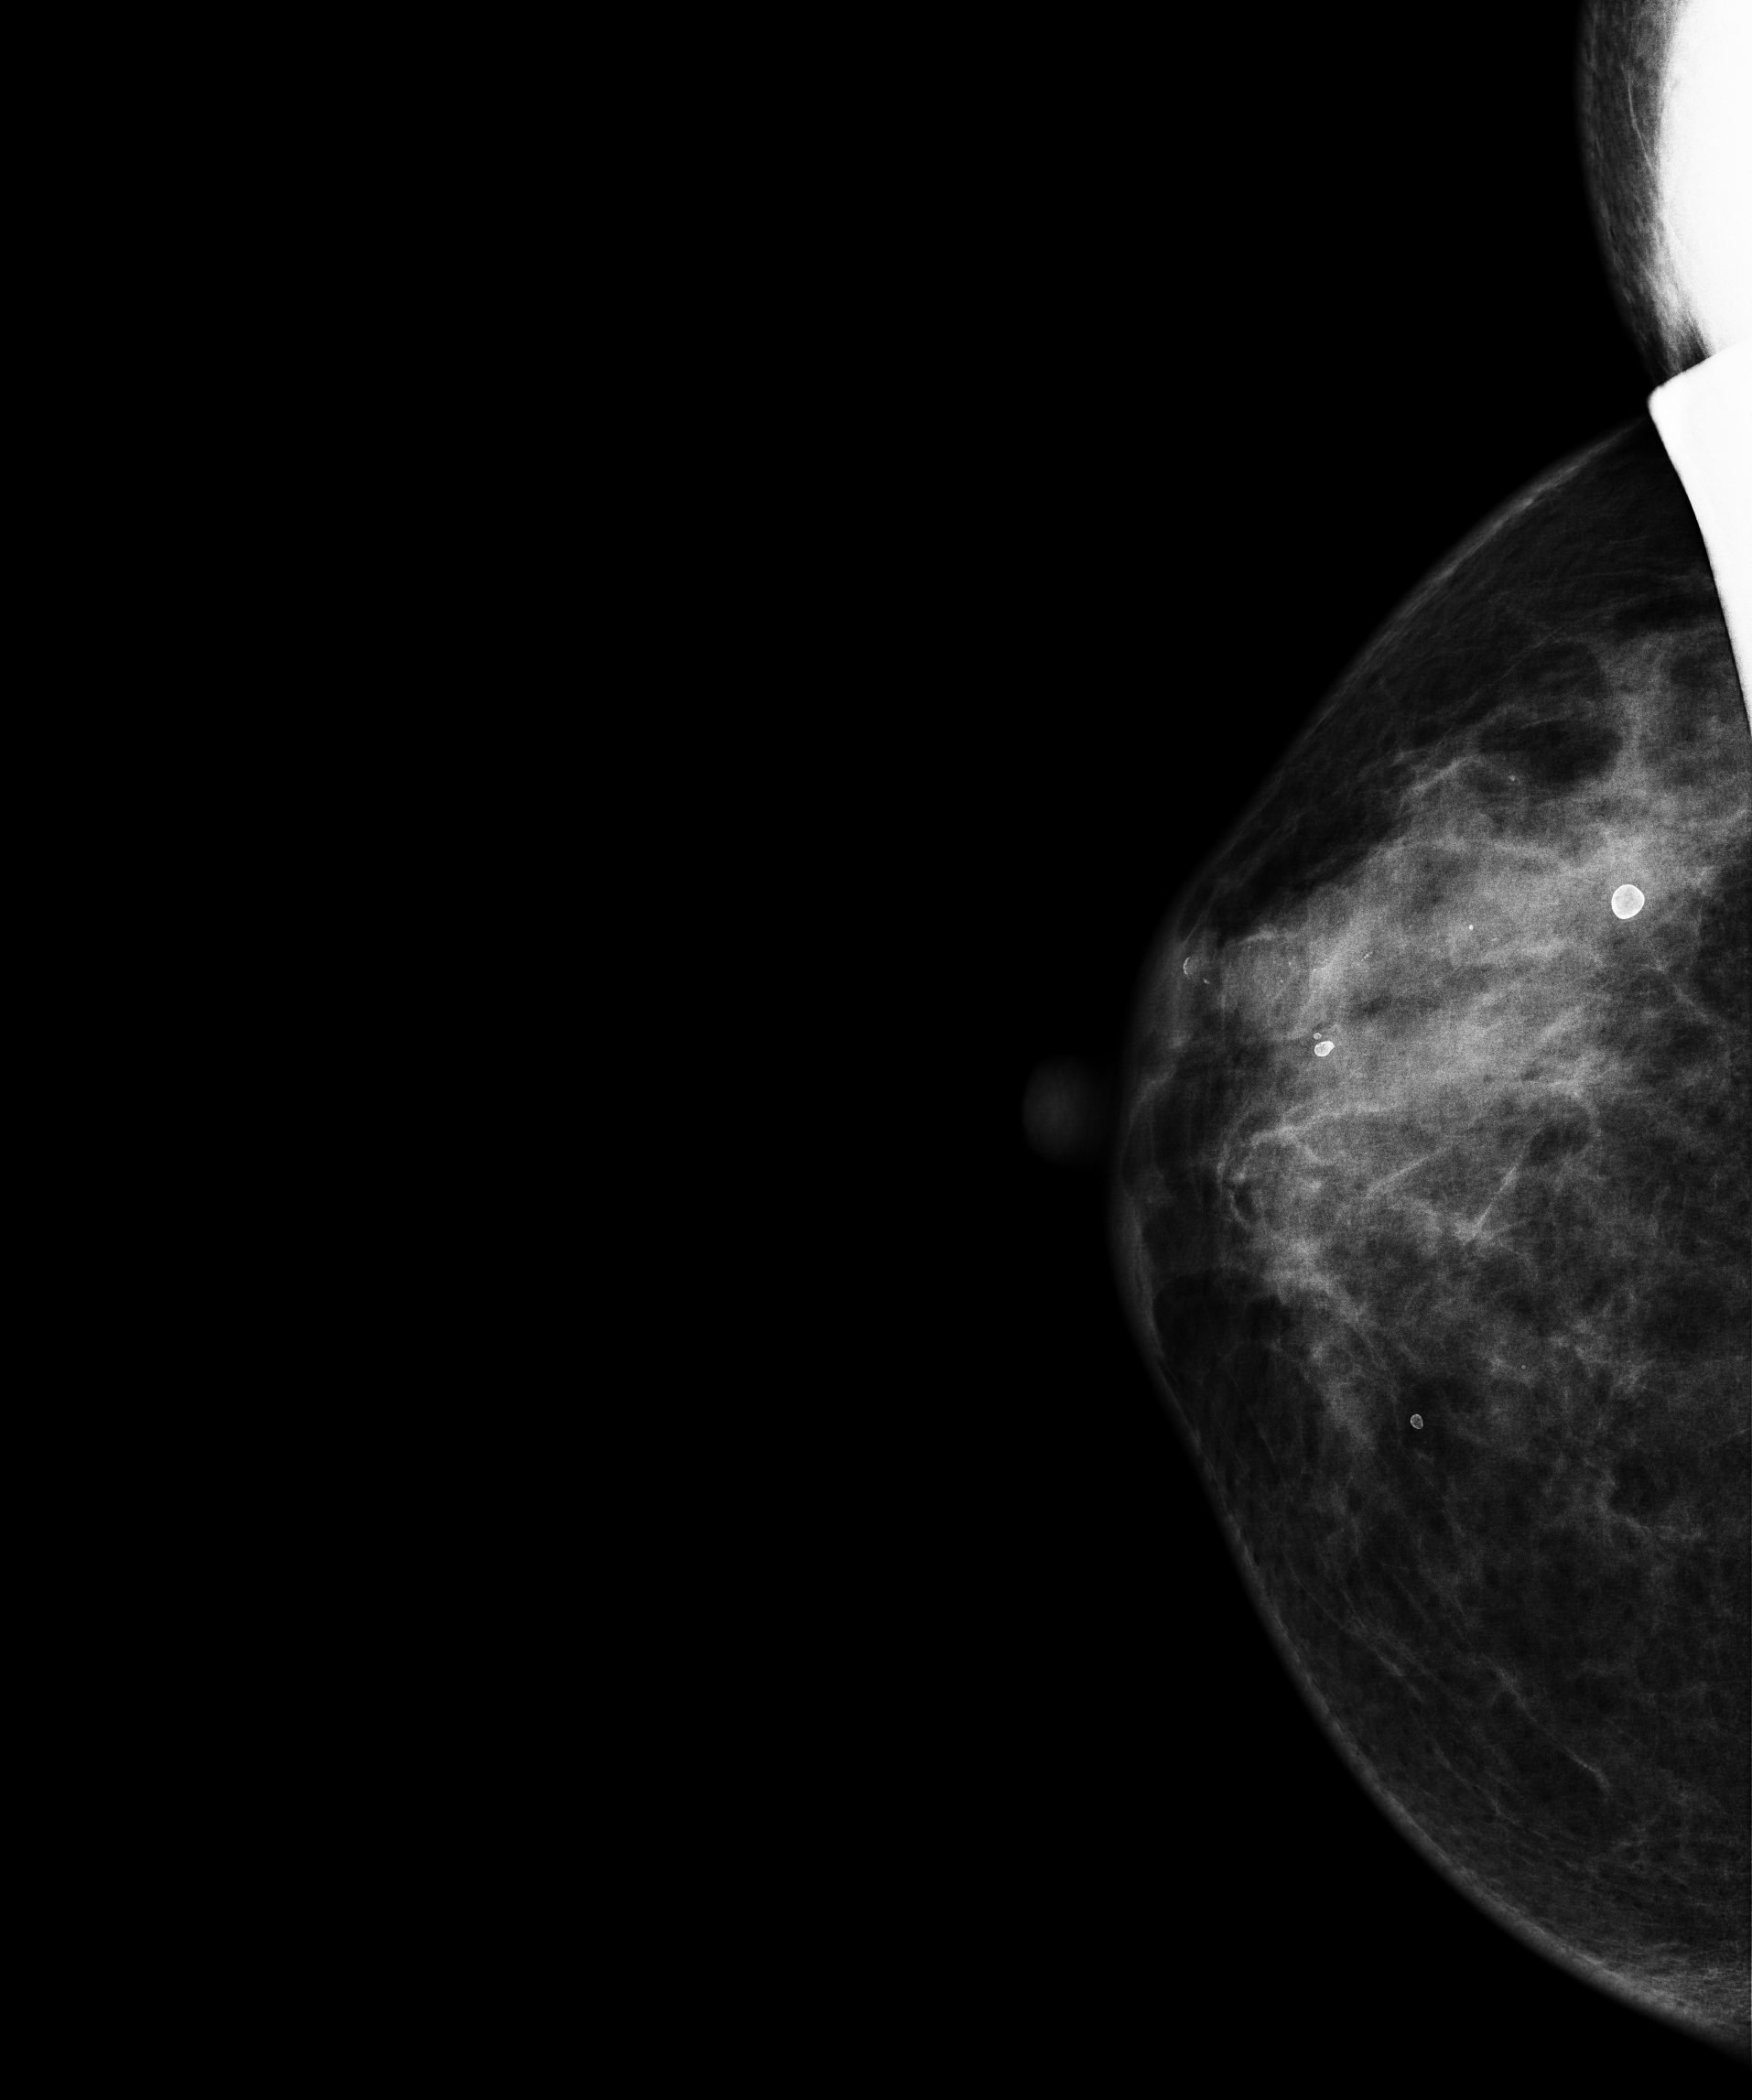
Mammogram, right breast, CC view. 51-year-old patient.
This breast has a mass and calcifications, biopsy-confirmed malignant. Molecular subtype: HER2-enriched.